Medio-lateral oblique mammogram of the left breast. 45-year-old patient.
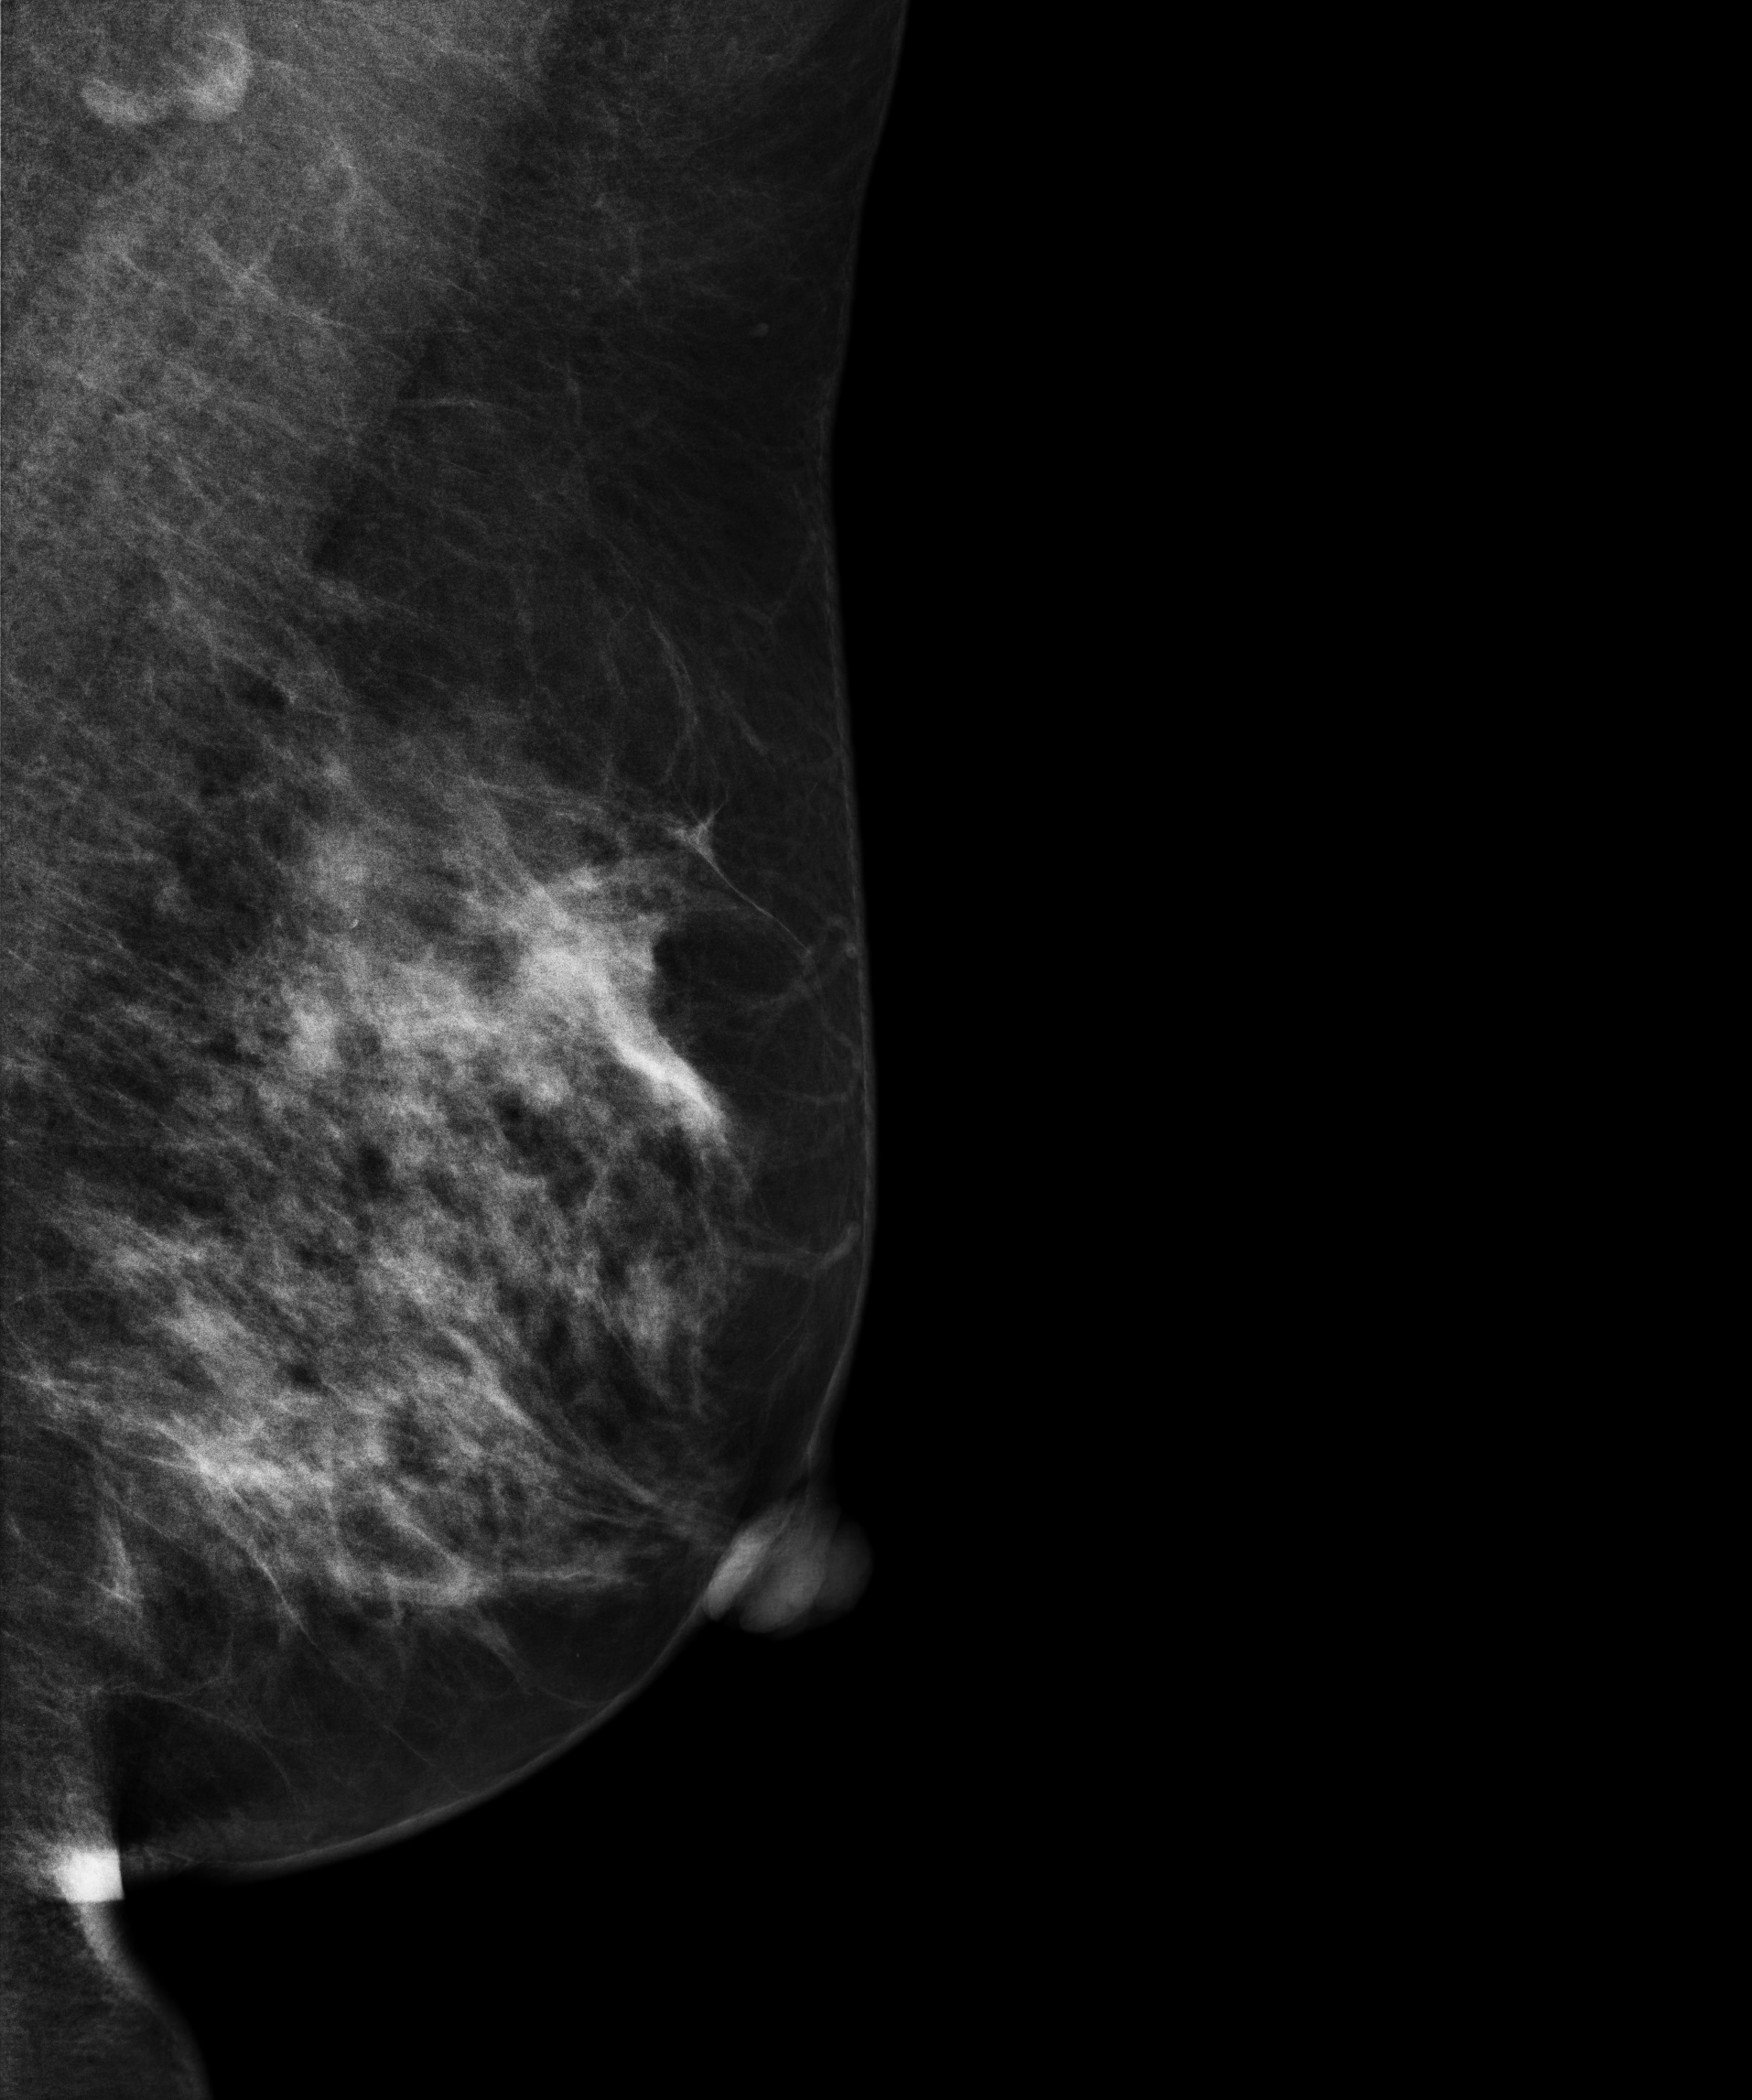
Contralateral breast — no documented abnormality on this side.